MLO mammogram of the right breast. 44-year-old patient.
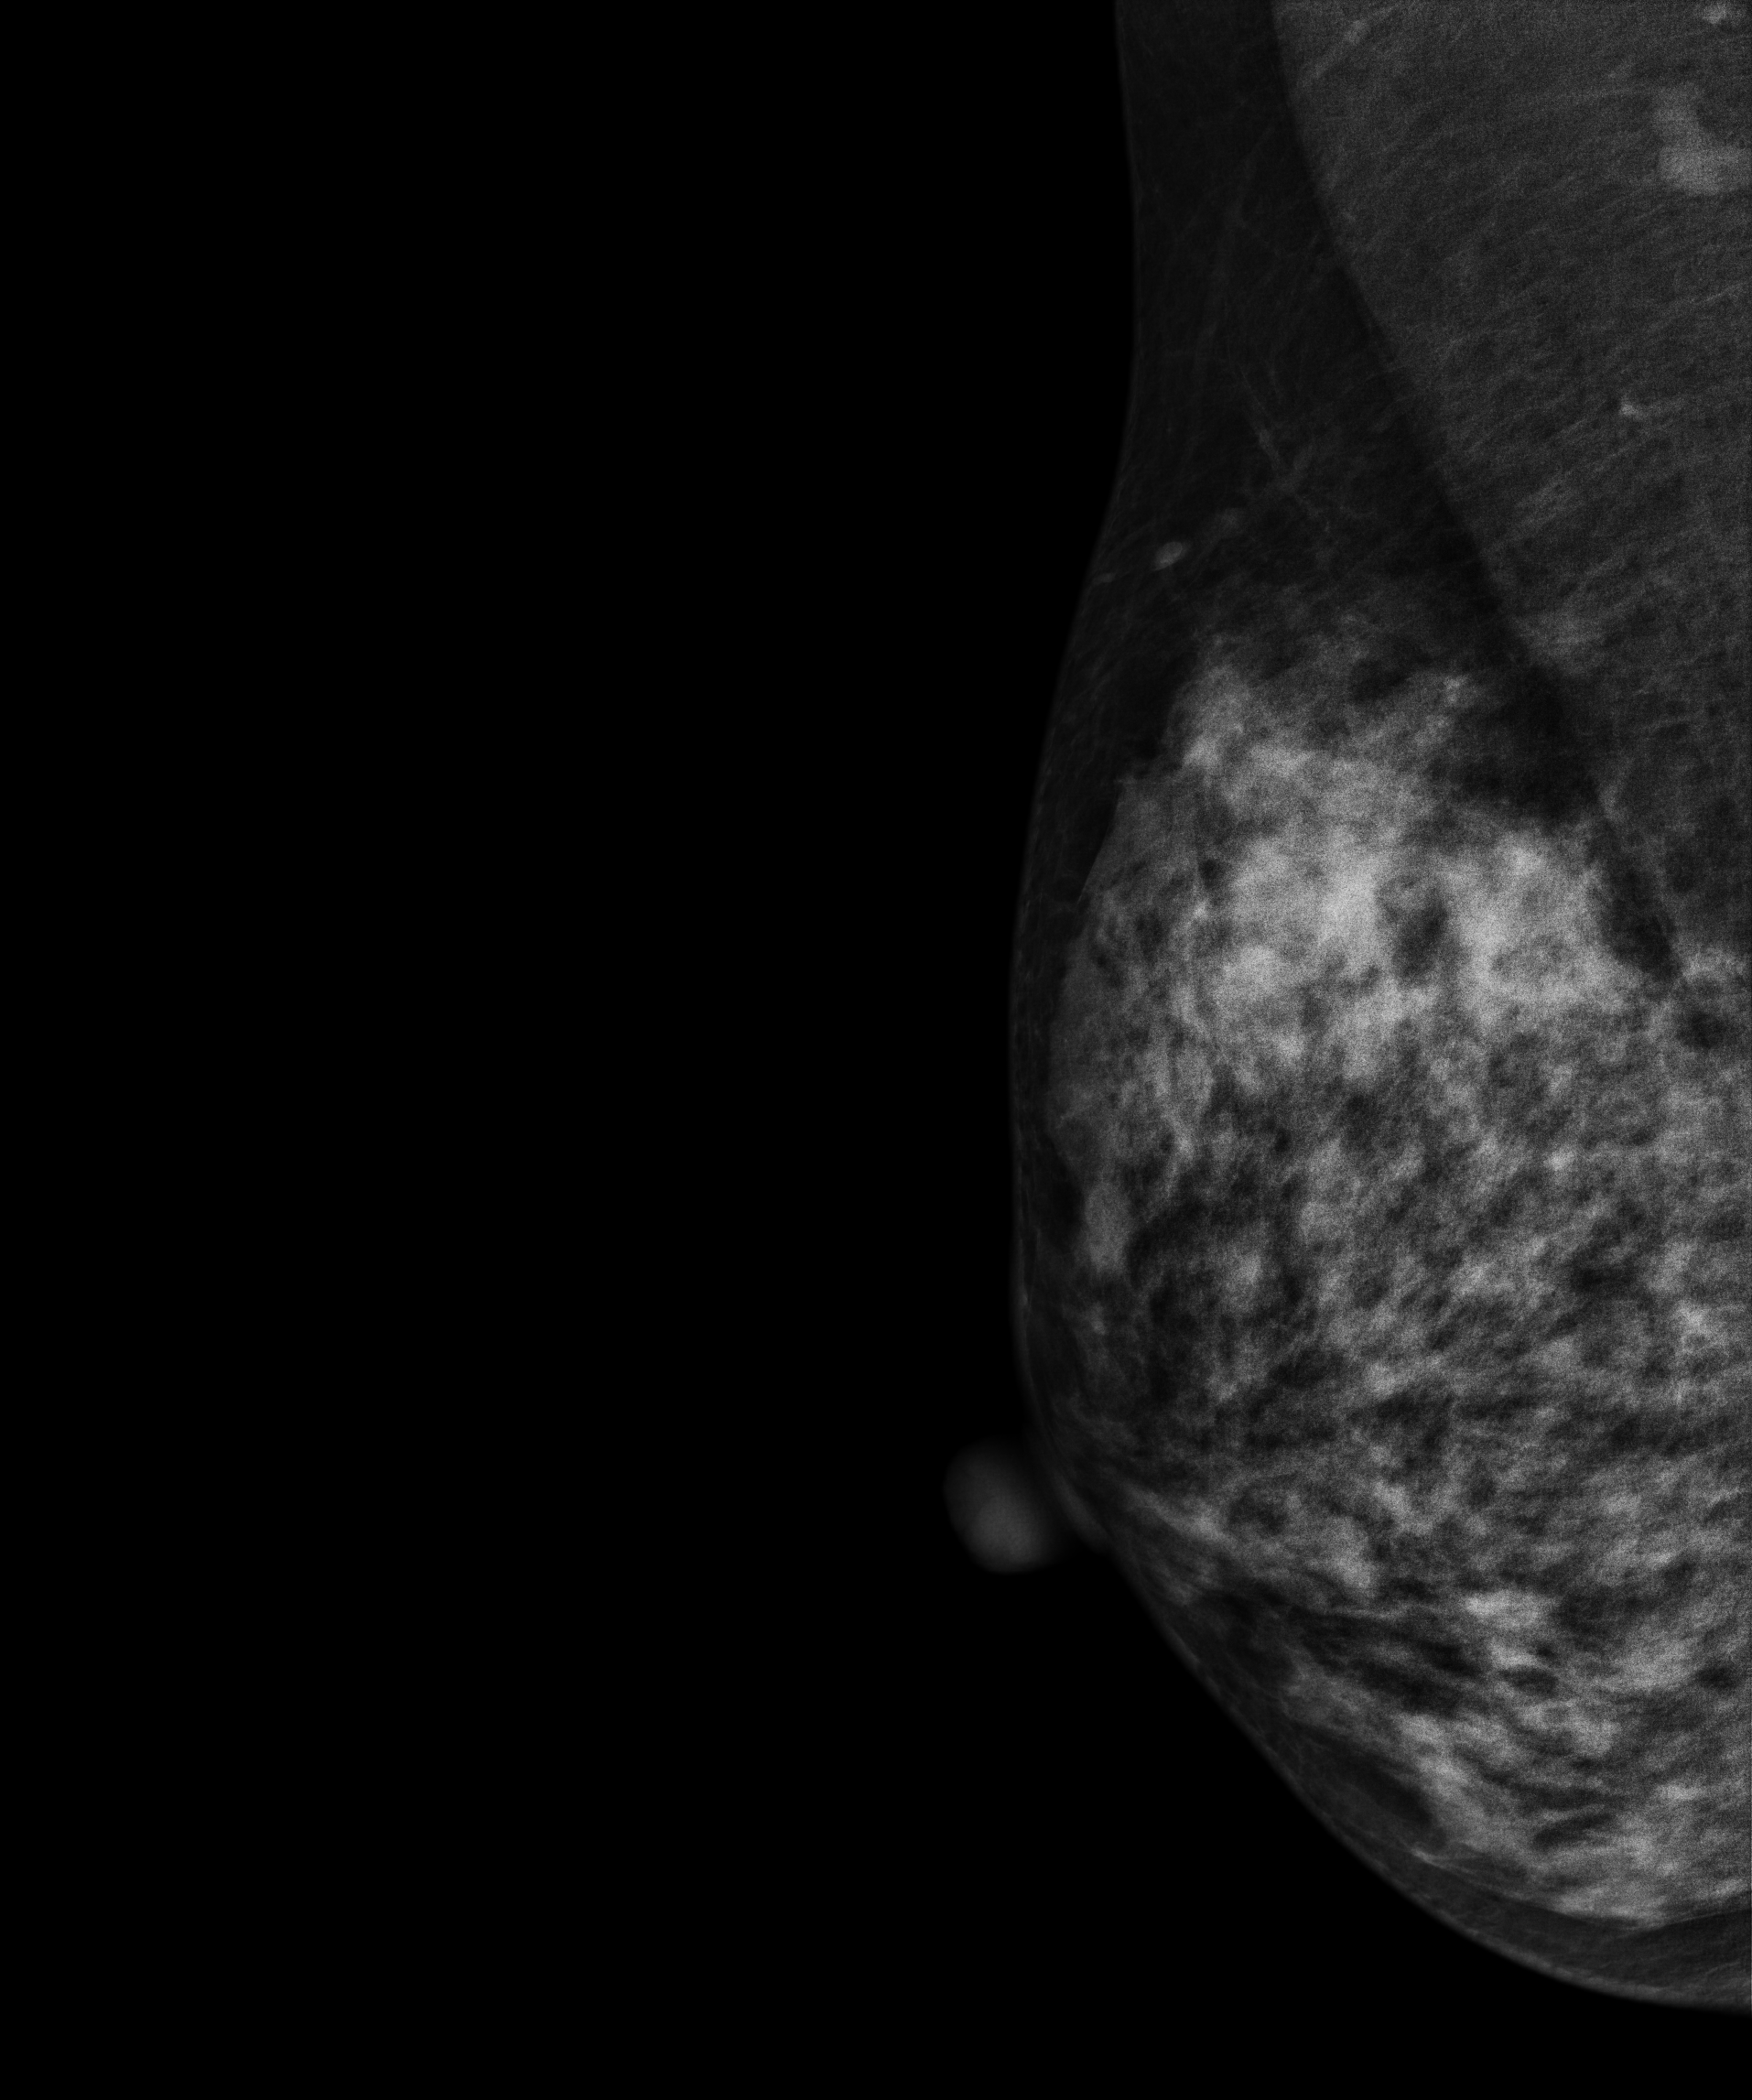
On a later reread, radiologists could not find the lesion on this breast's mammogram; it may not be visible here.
This breast has a mass, biopsy-confirmed benign.